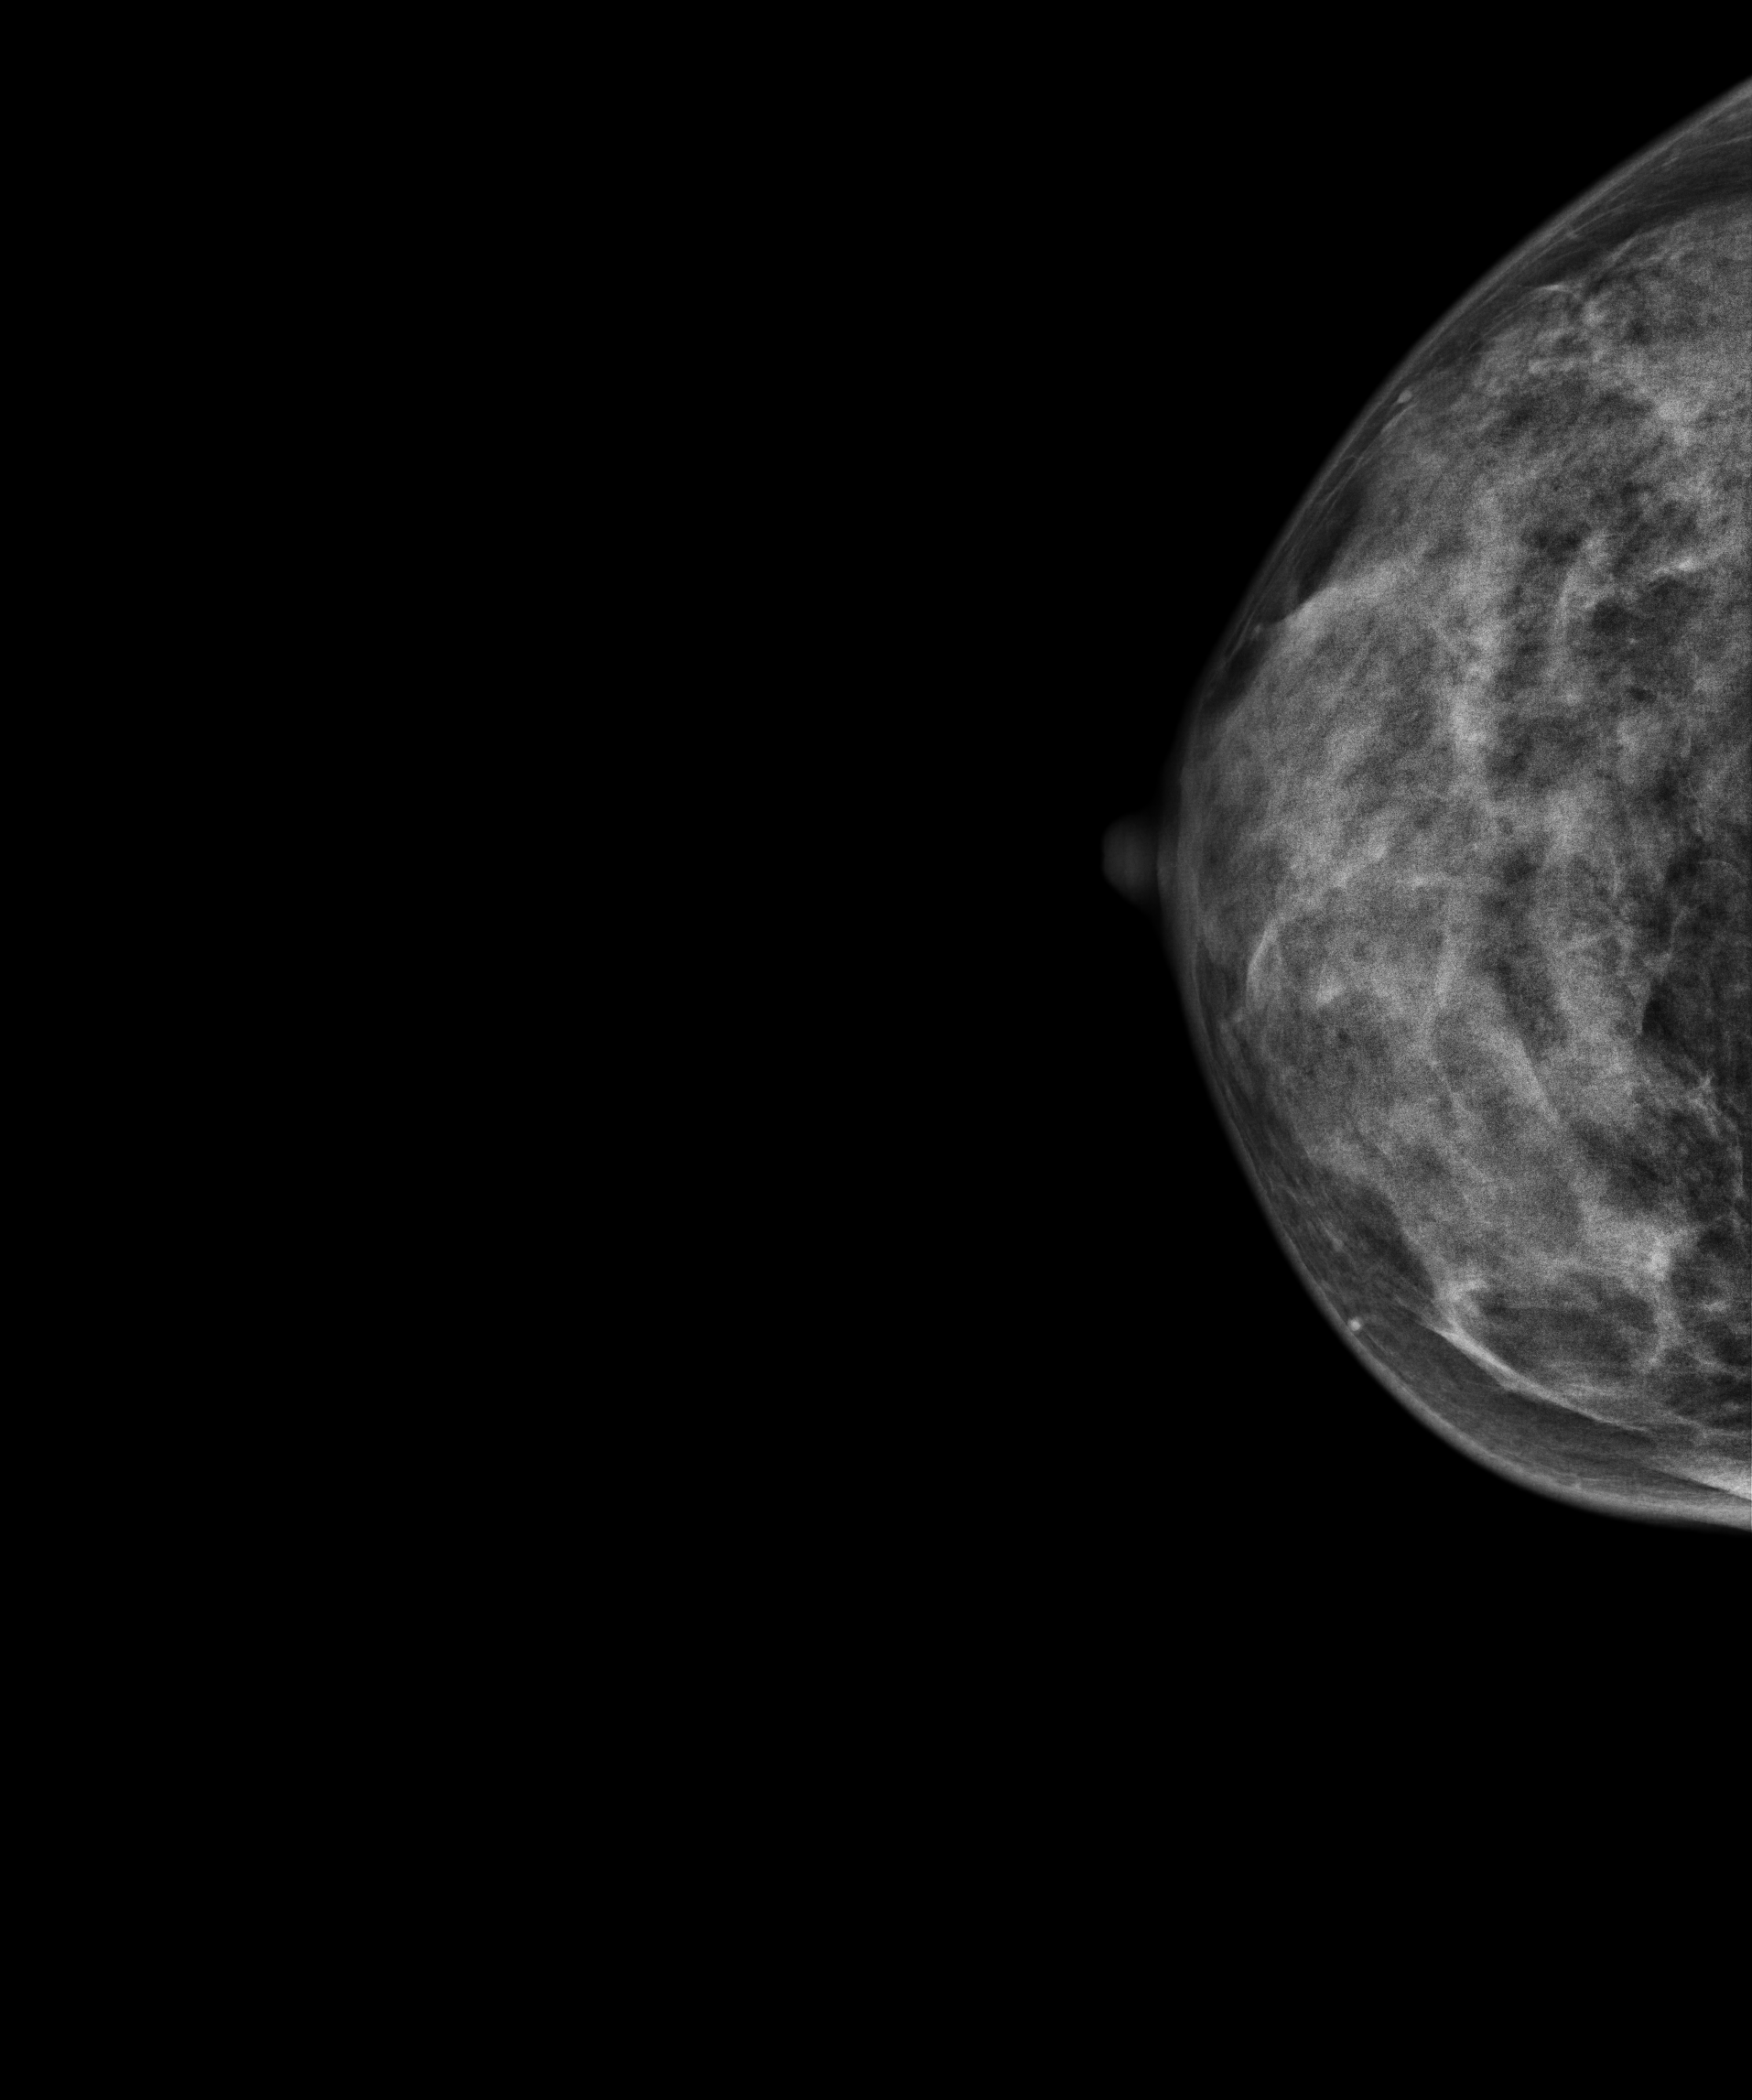
Mammogram — right CC. Patient age 35.
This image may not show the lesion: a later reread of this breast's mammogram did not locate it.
This breast has a mass, biopsy-proven benign.